CC mammogram of the right breast. 53 y/o patient.
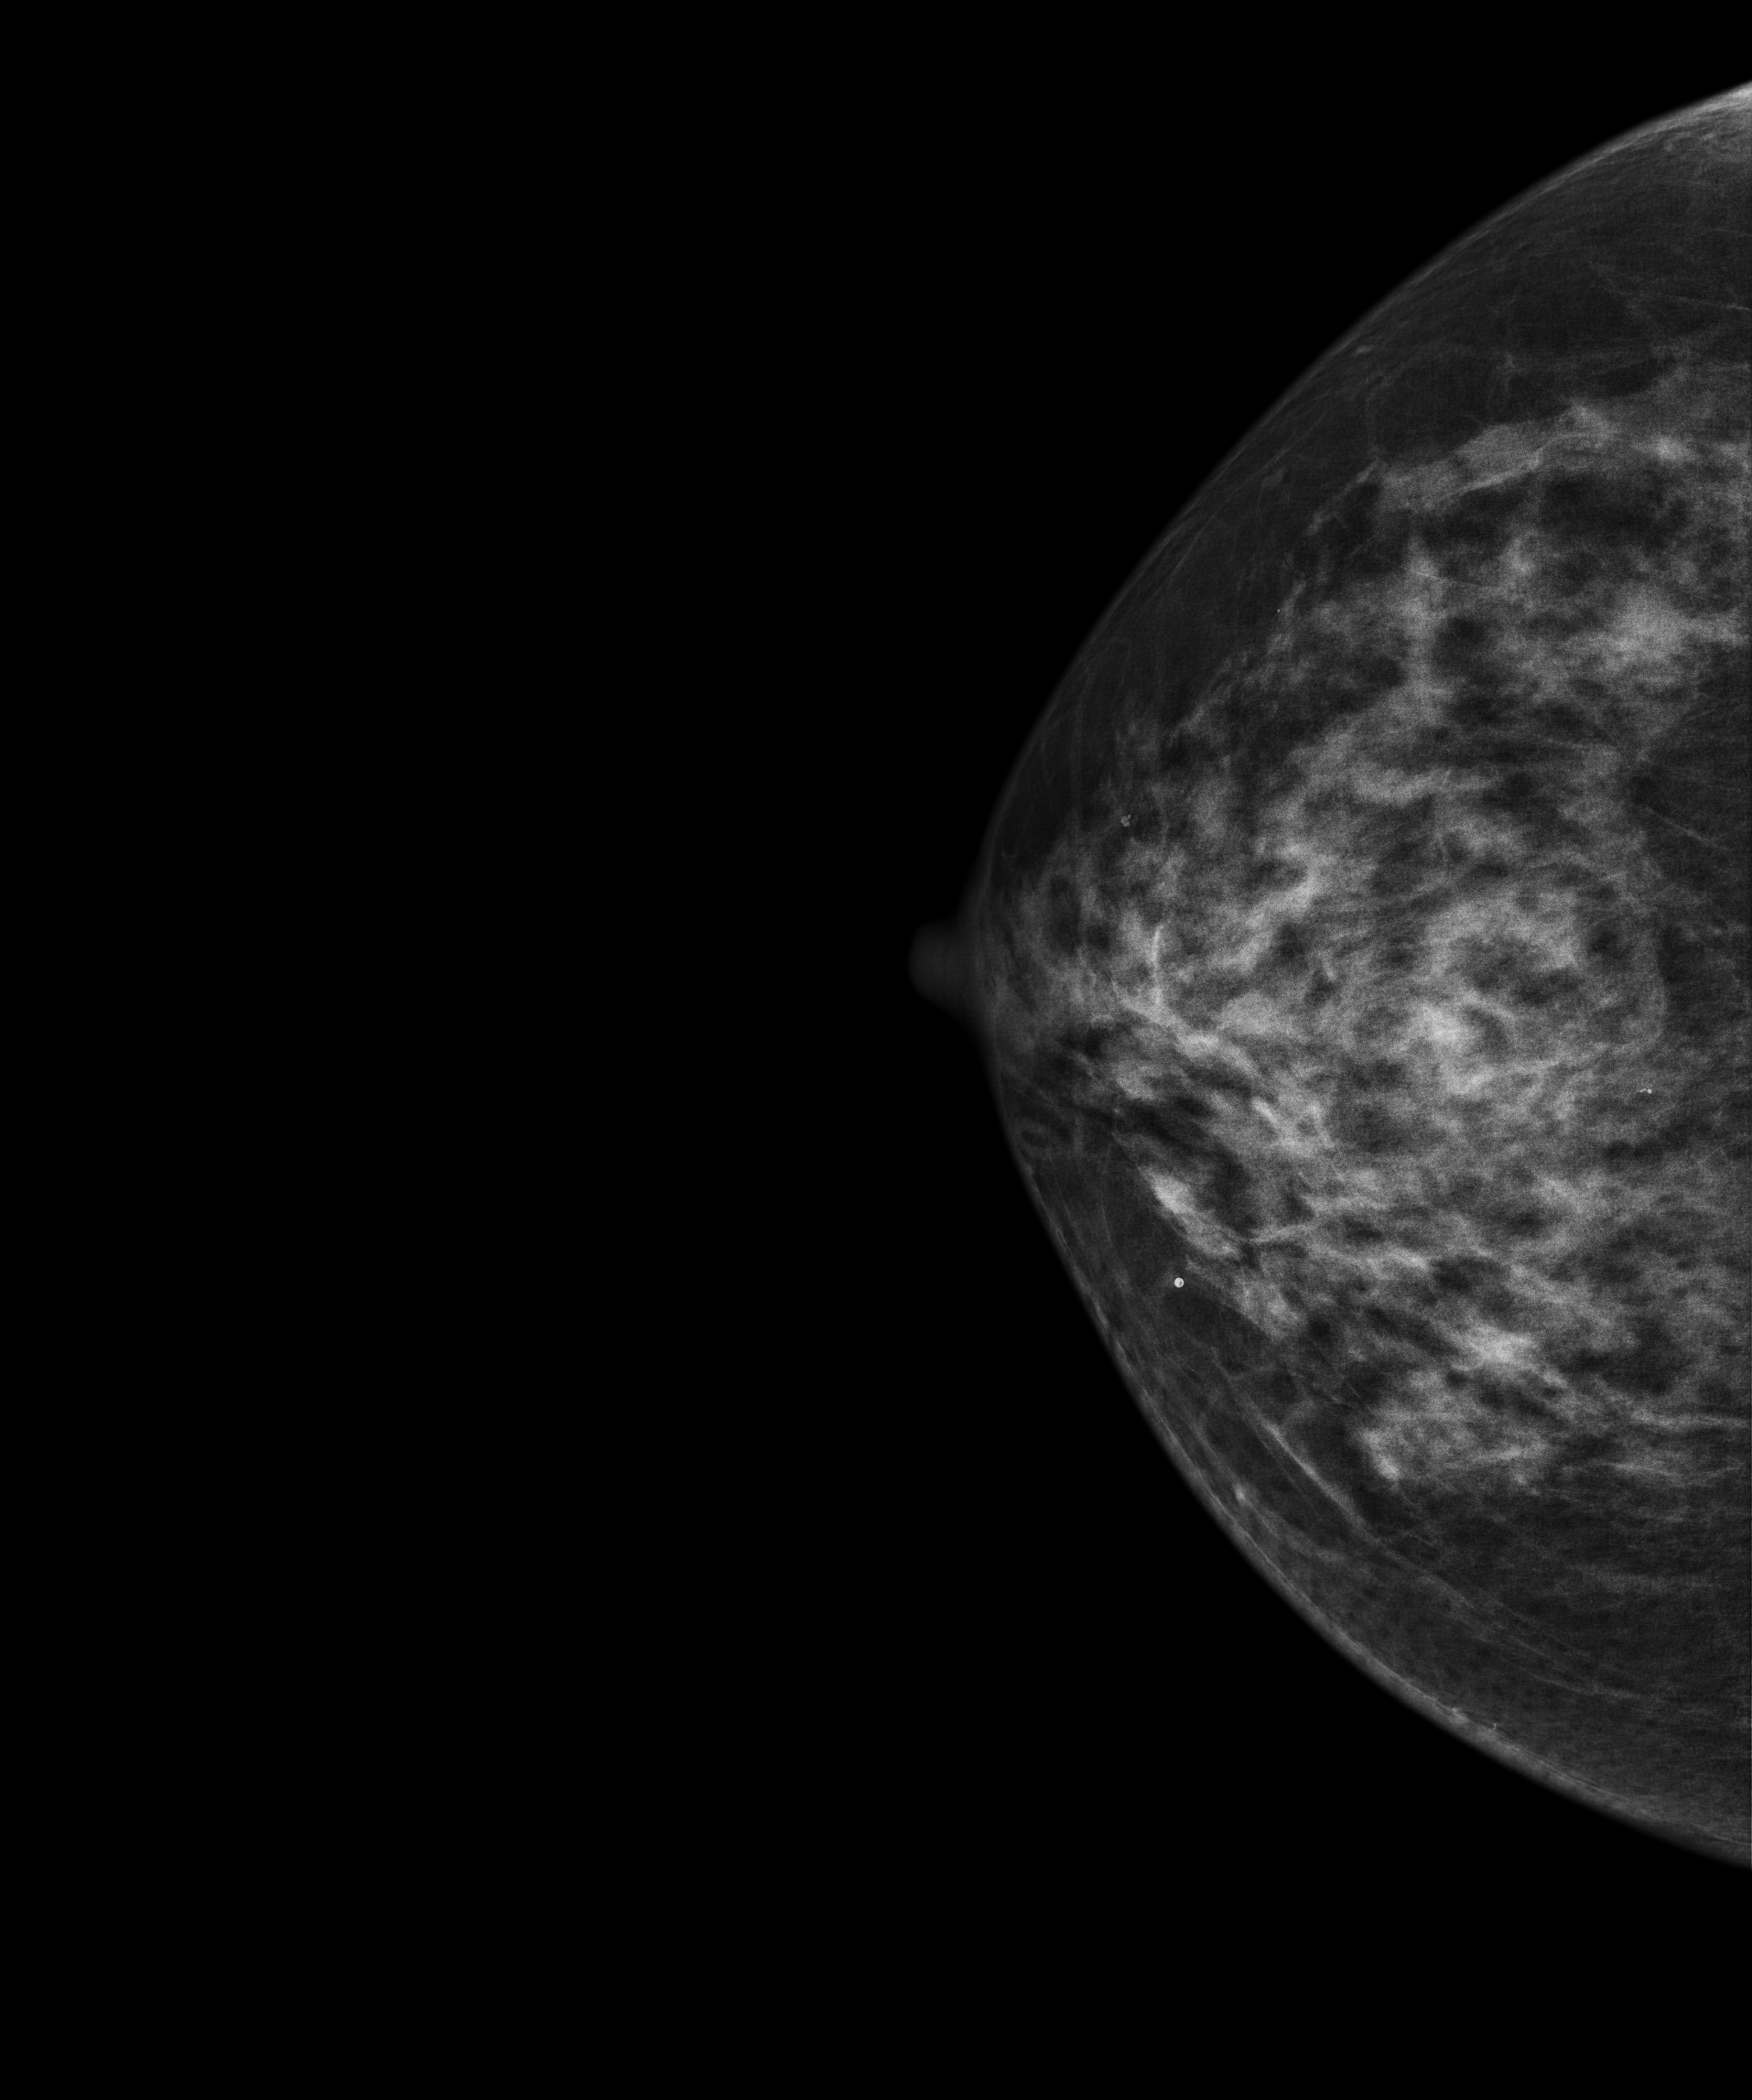
Contralateral breast — no documented abnormality on this side.